Mammogram — left MLO. 42-year-old patient.
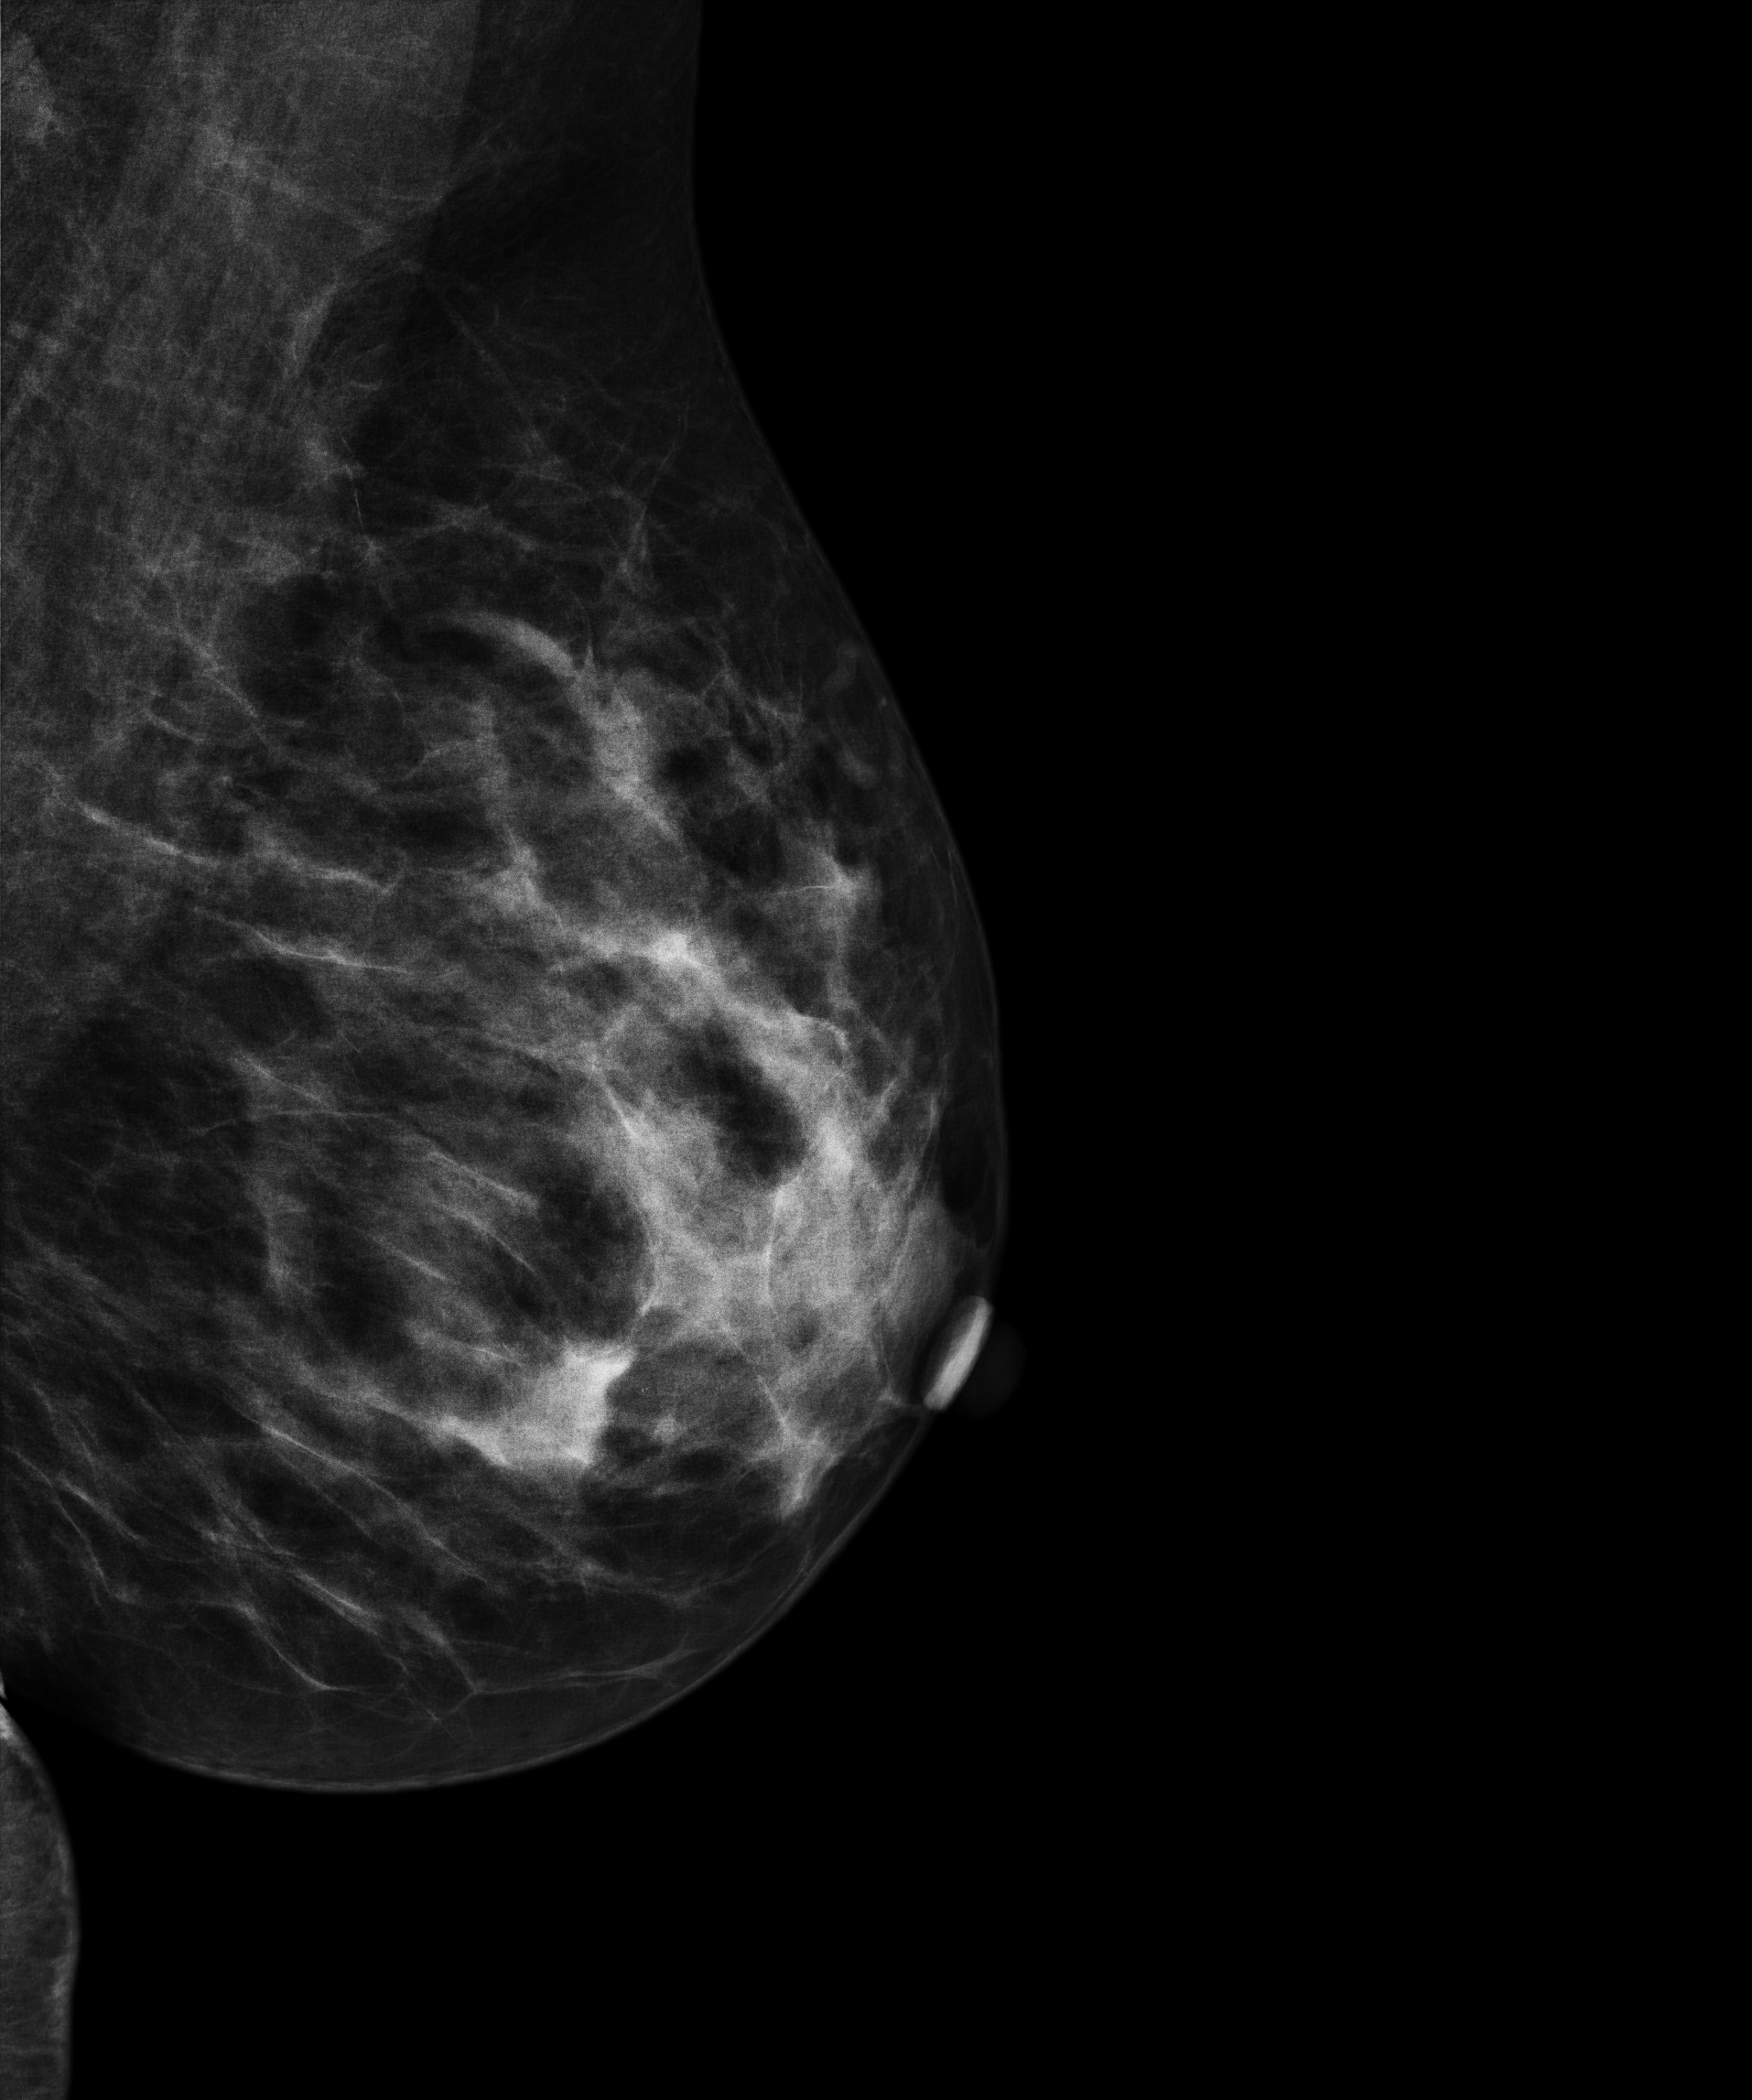
This breast has a mass, biopsy-proven malignant.